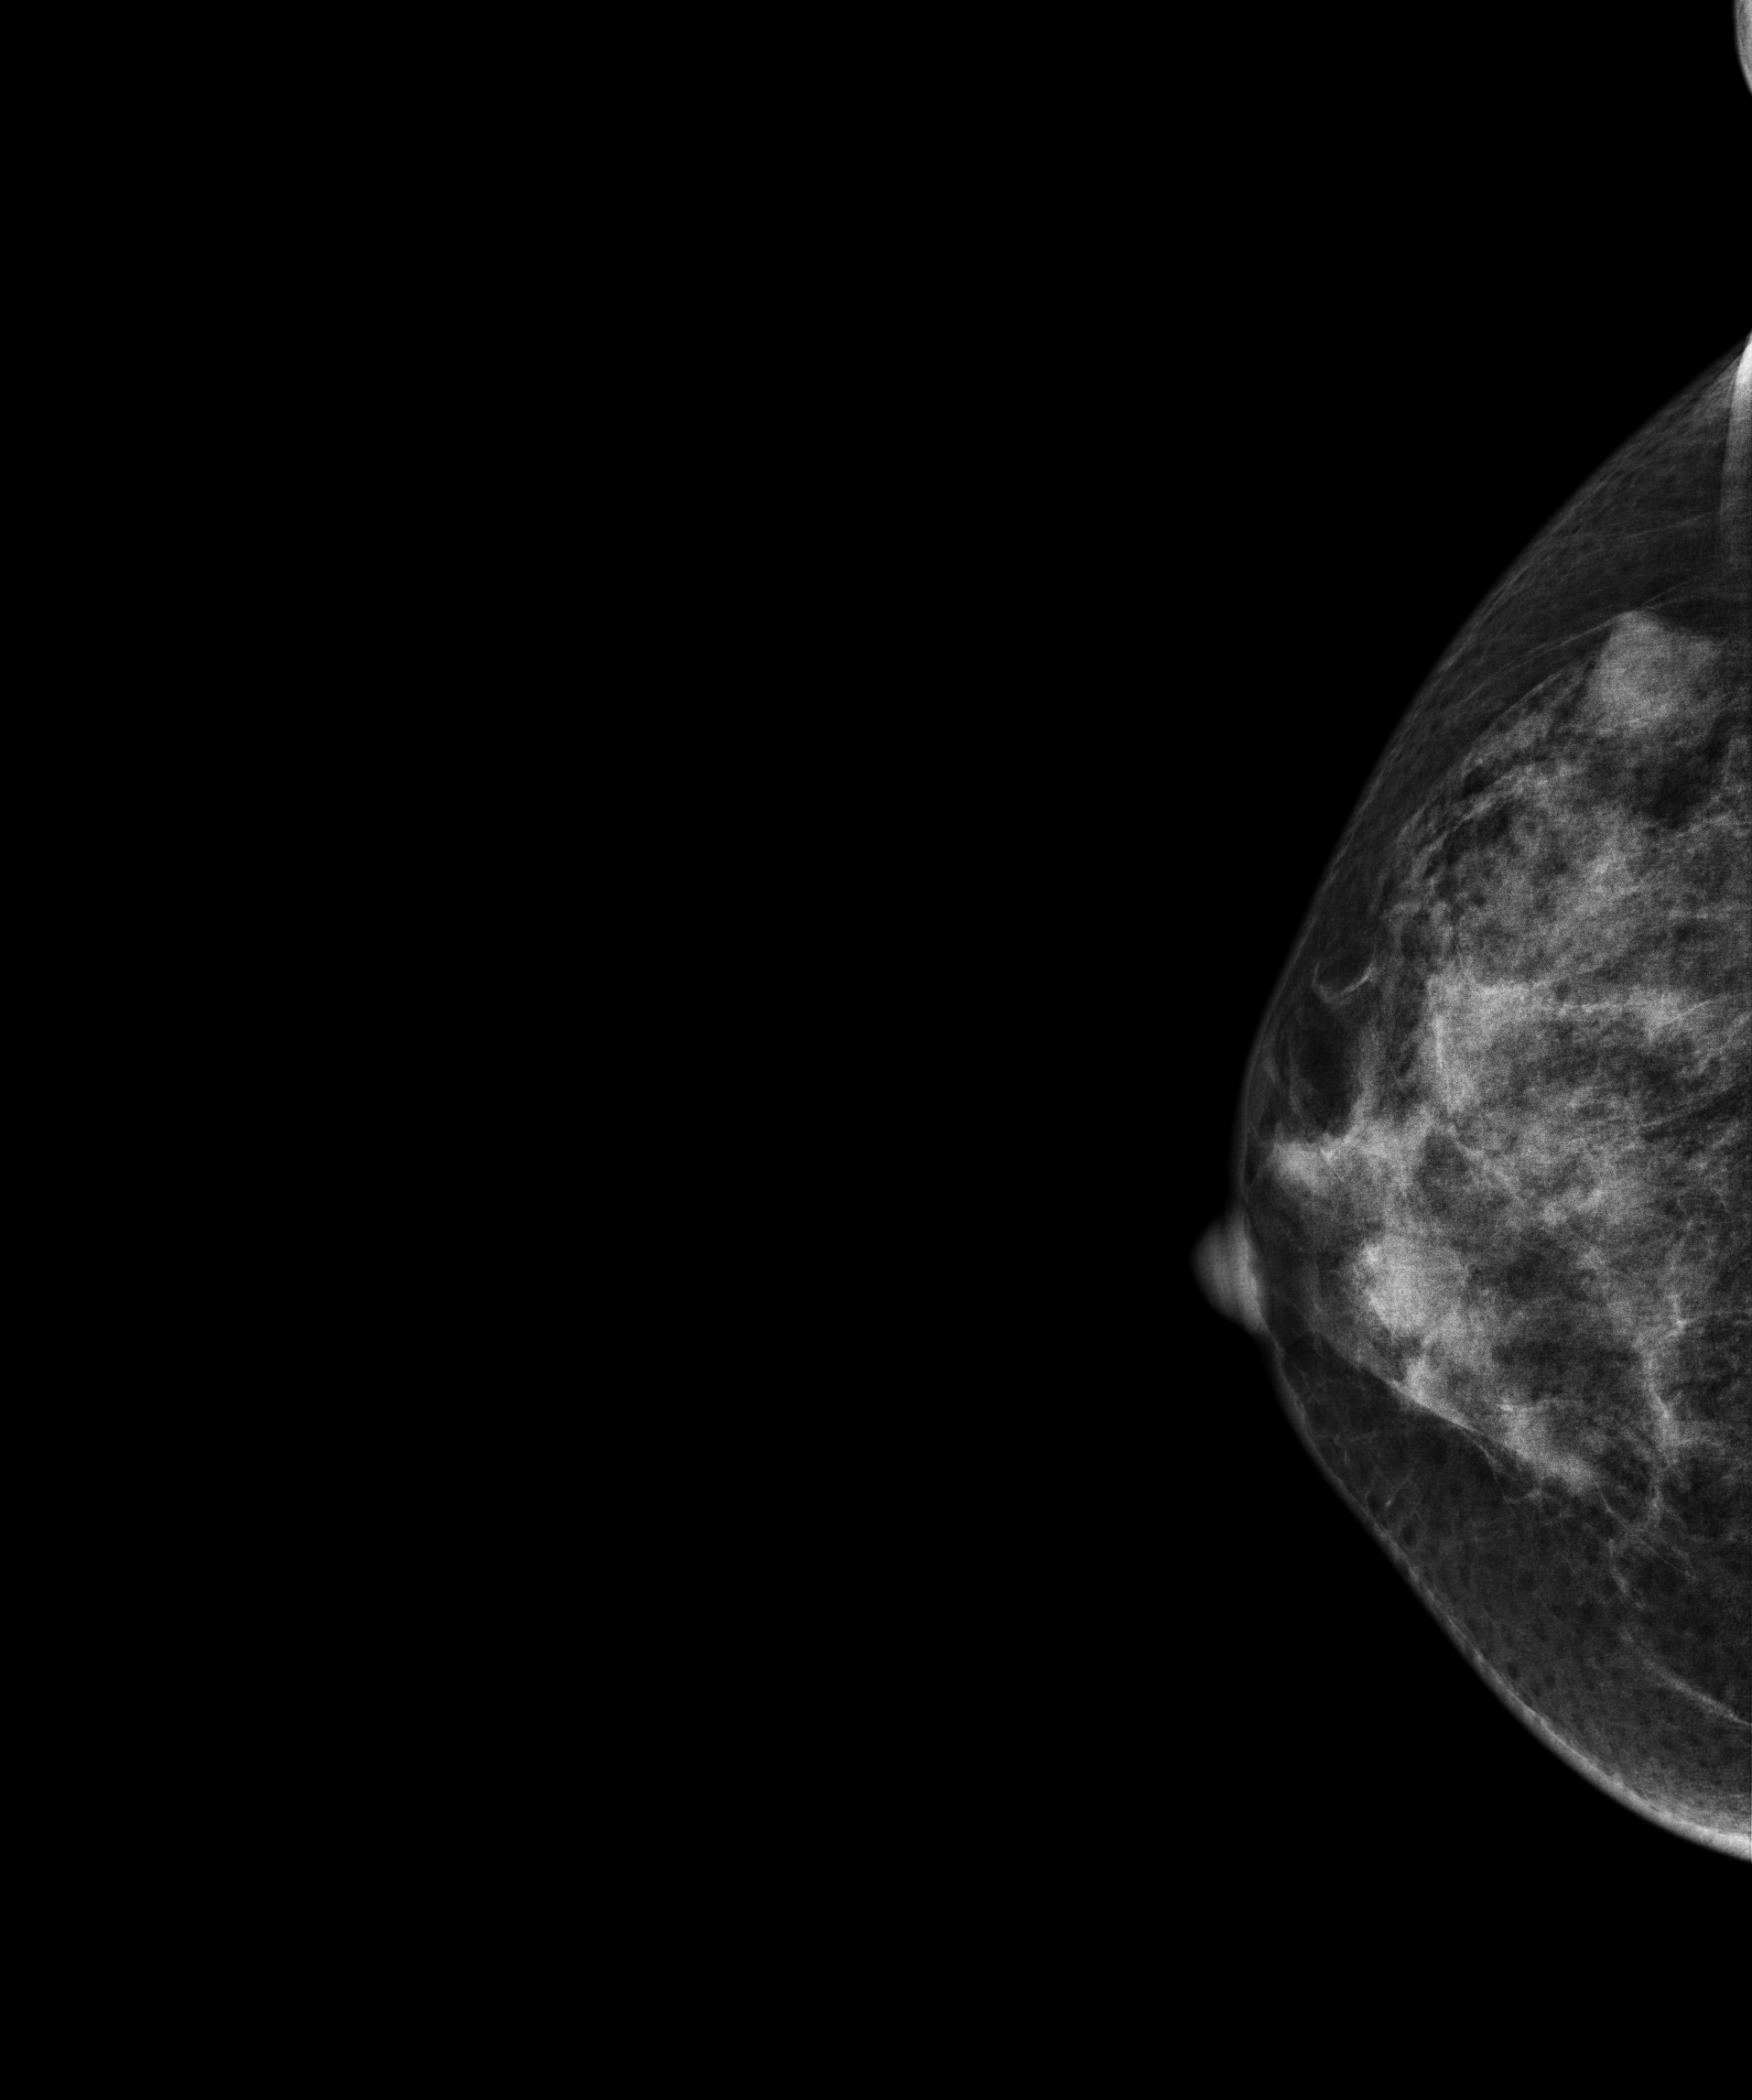
Mammogram — right cranio-caudal. Patient age 43.
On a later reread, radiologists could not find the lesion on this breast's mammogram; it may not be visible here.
This breast has a mass, pathology-confirmed benign.